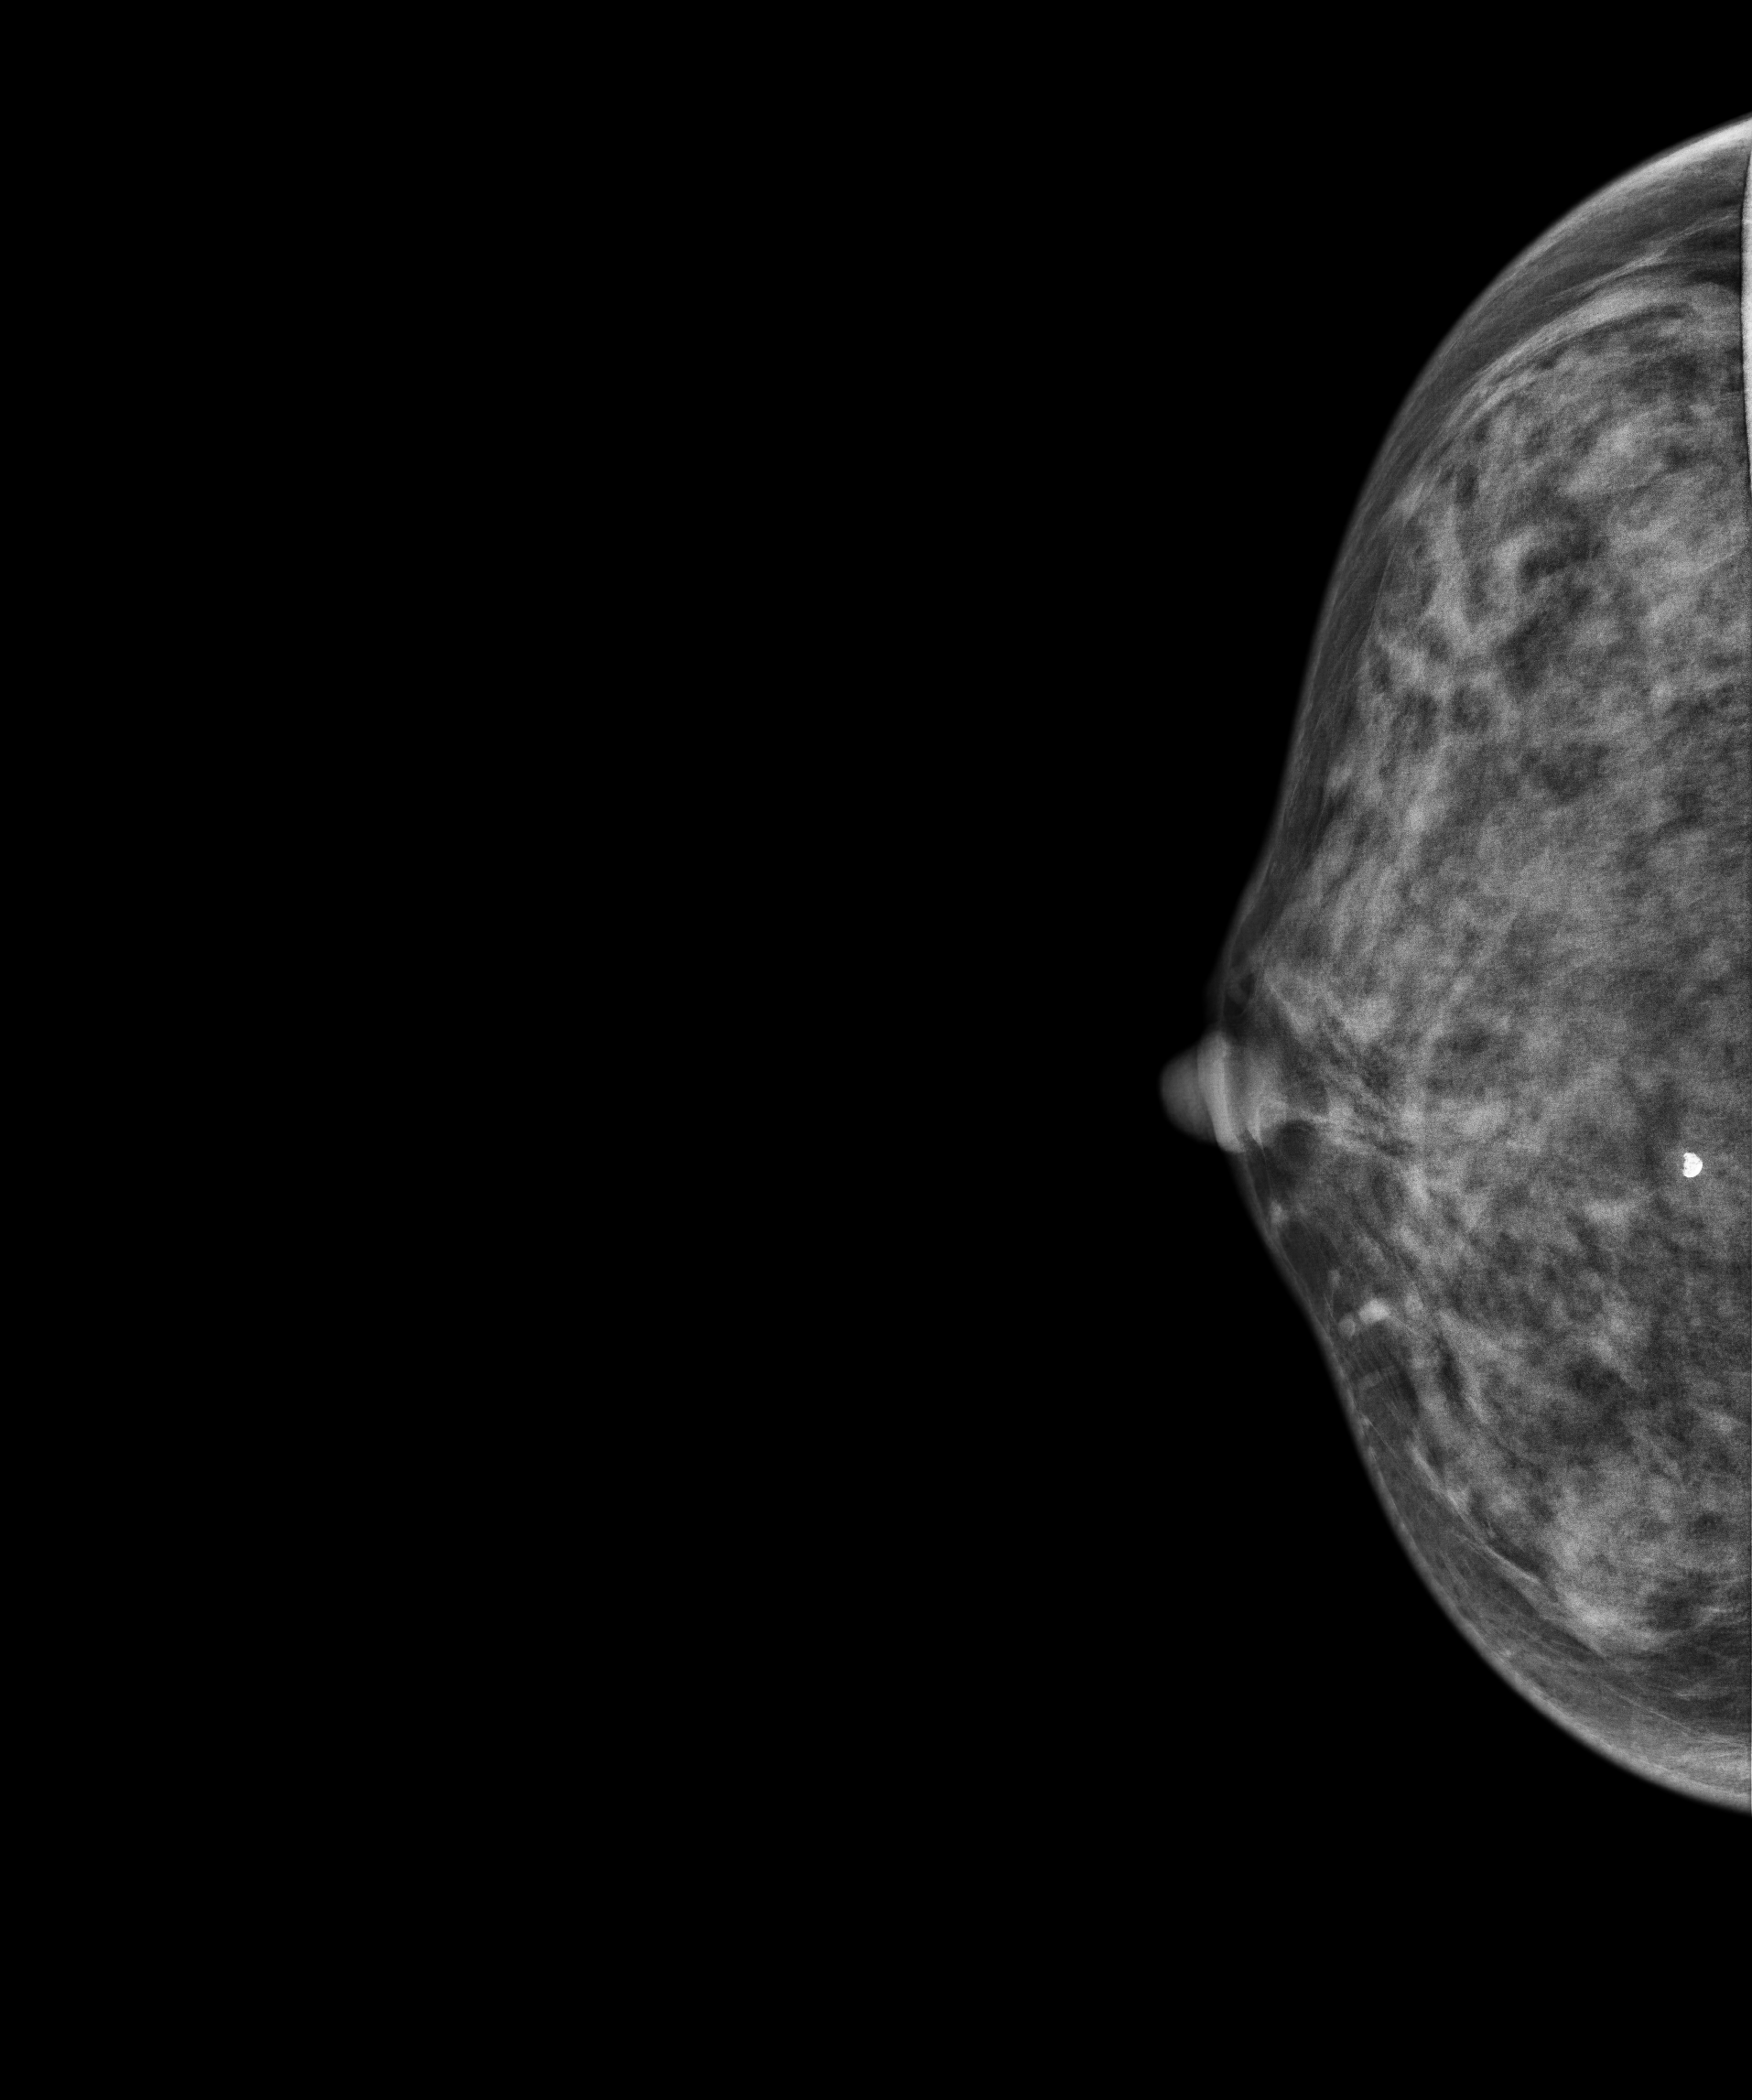
Right-breast mammogram, CC. 45-year-old patient.
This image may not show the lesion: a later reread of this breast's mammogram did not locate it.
This breast has a mass and calcifications, histologically confirmed benign.